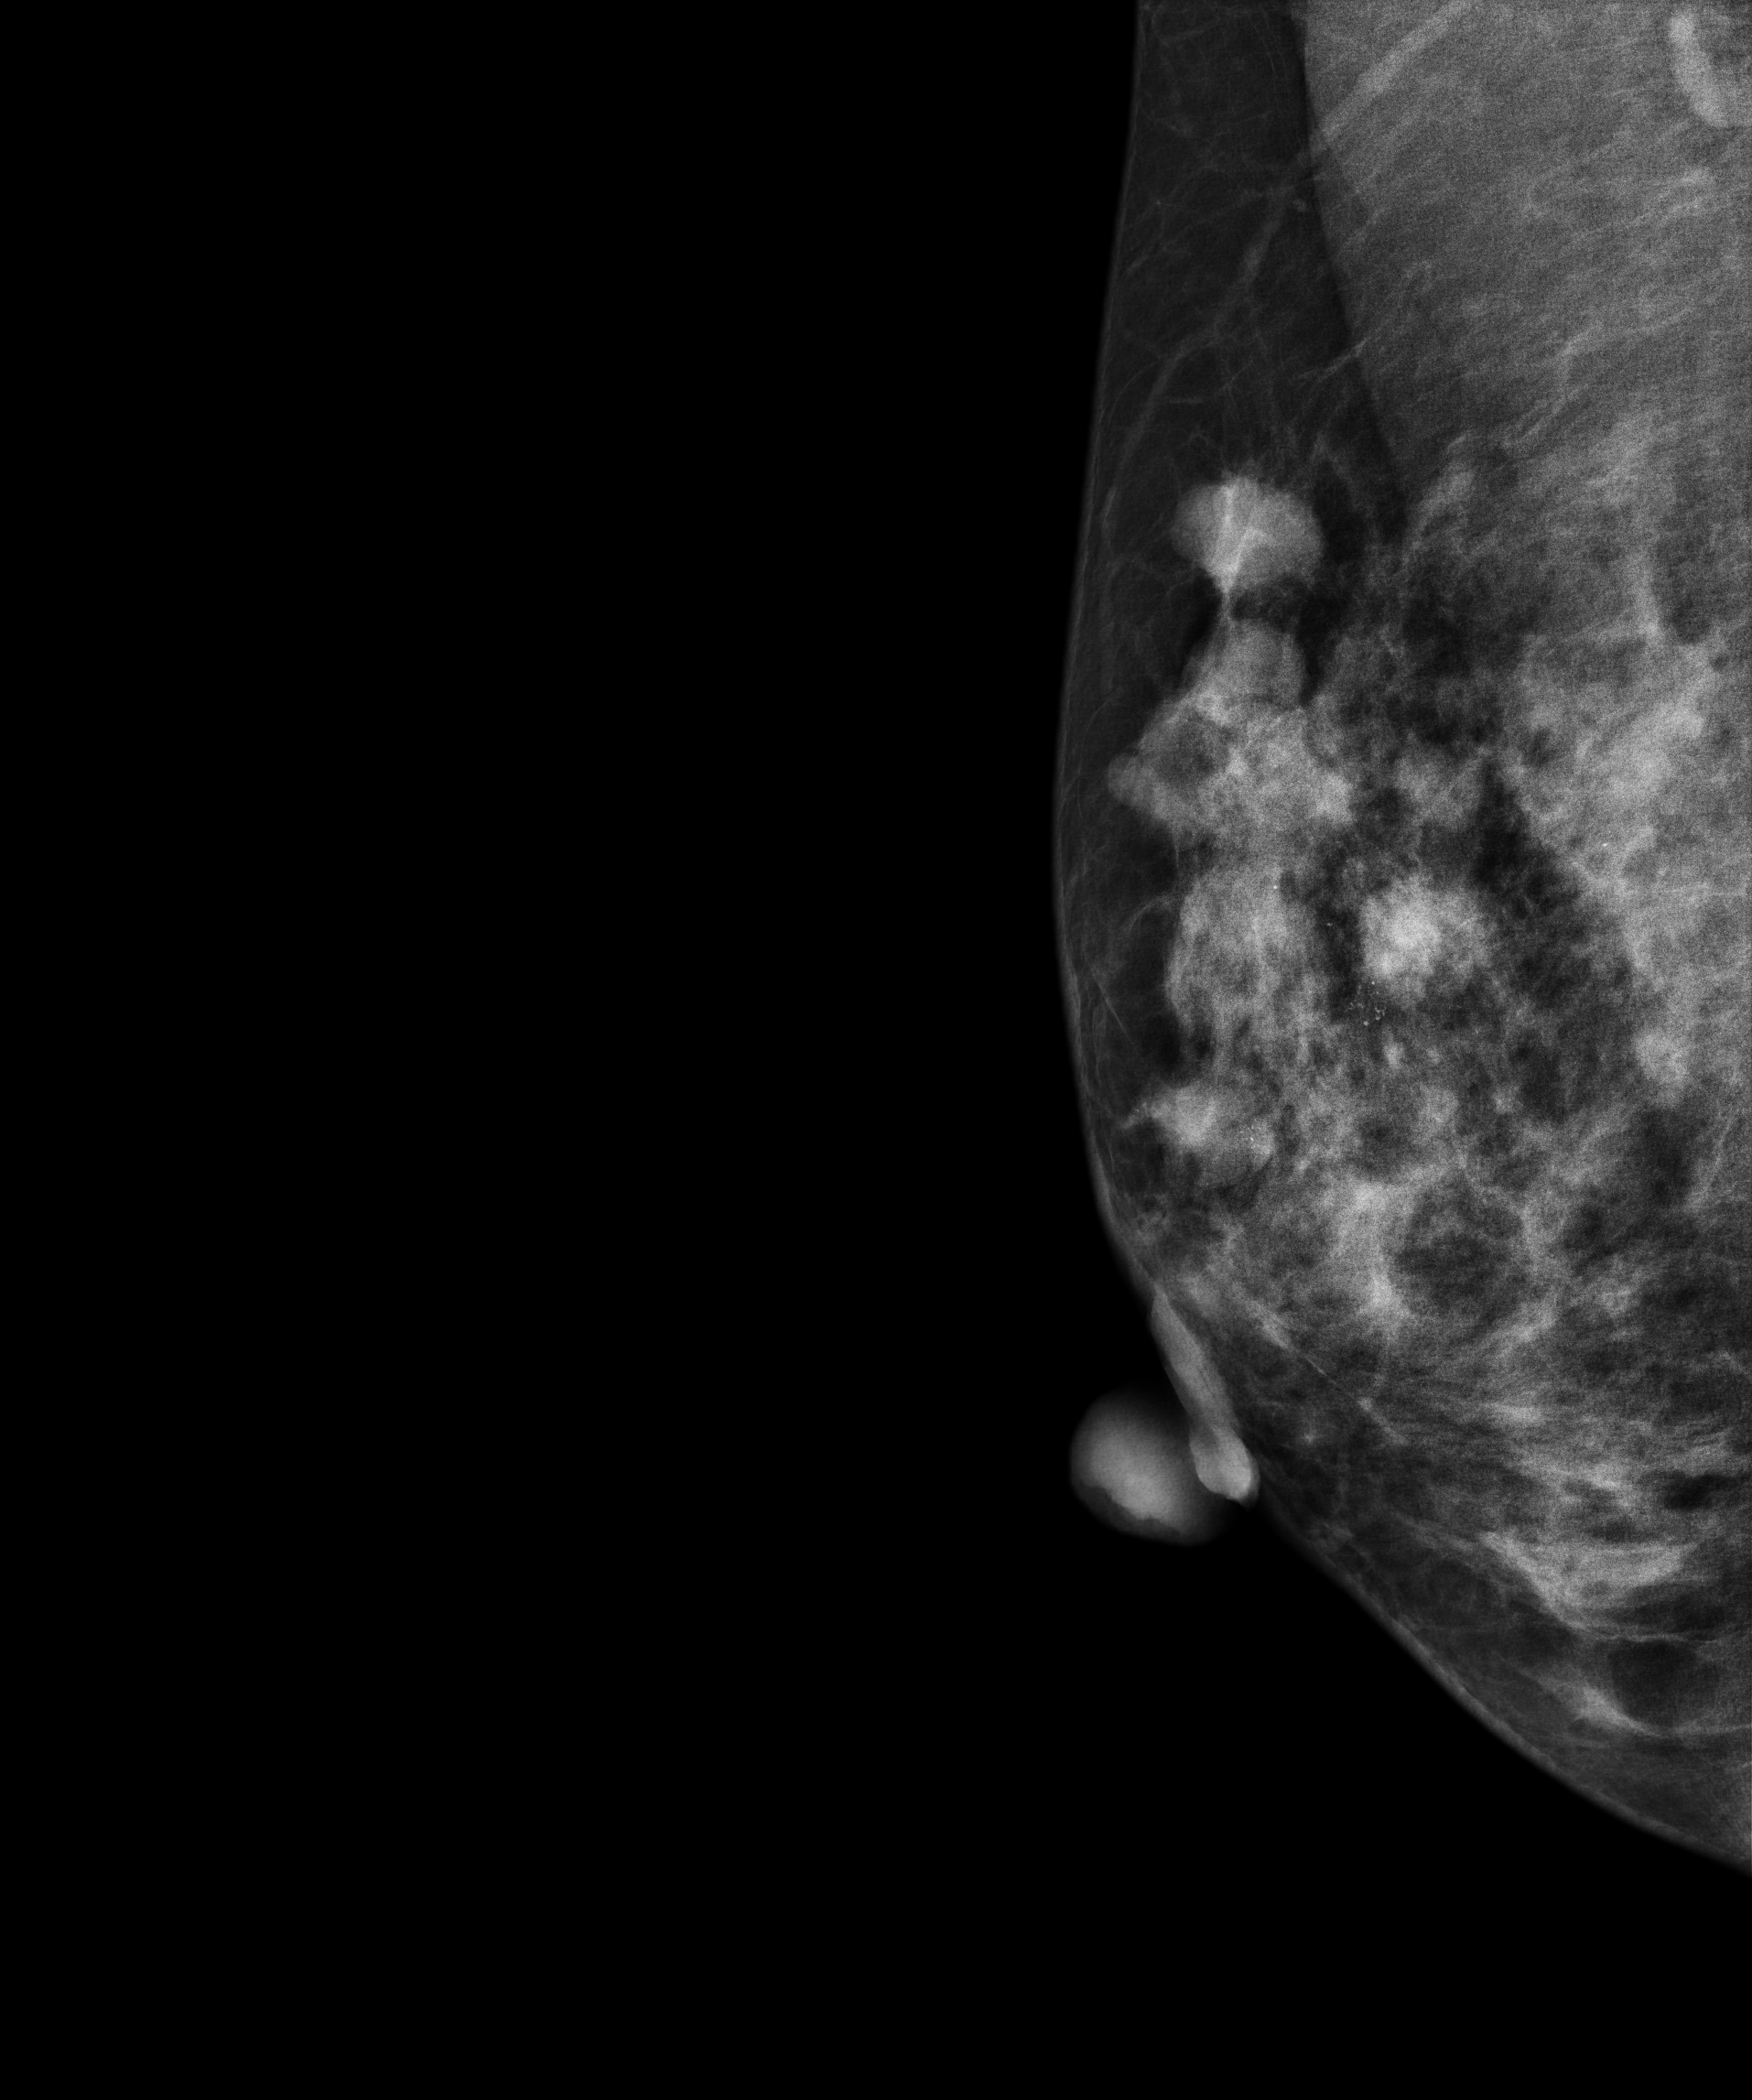
Medio-lateral oblique mammogram of the right breast. 47 y/o patient.
This breast has a mass and calcifications, biopsy-confirmed malignant. Molecular subtype: luminal B.